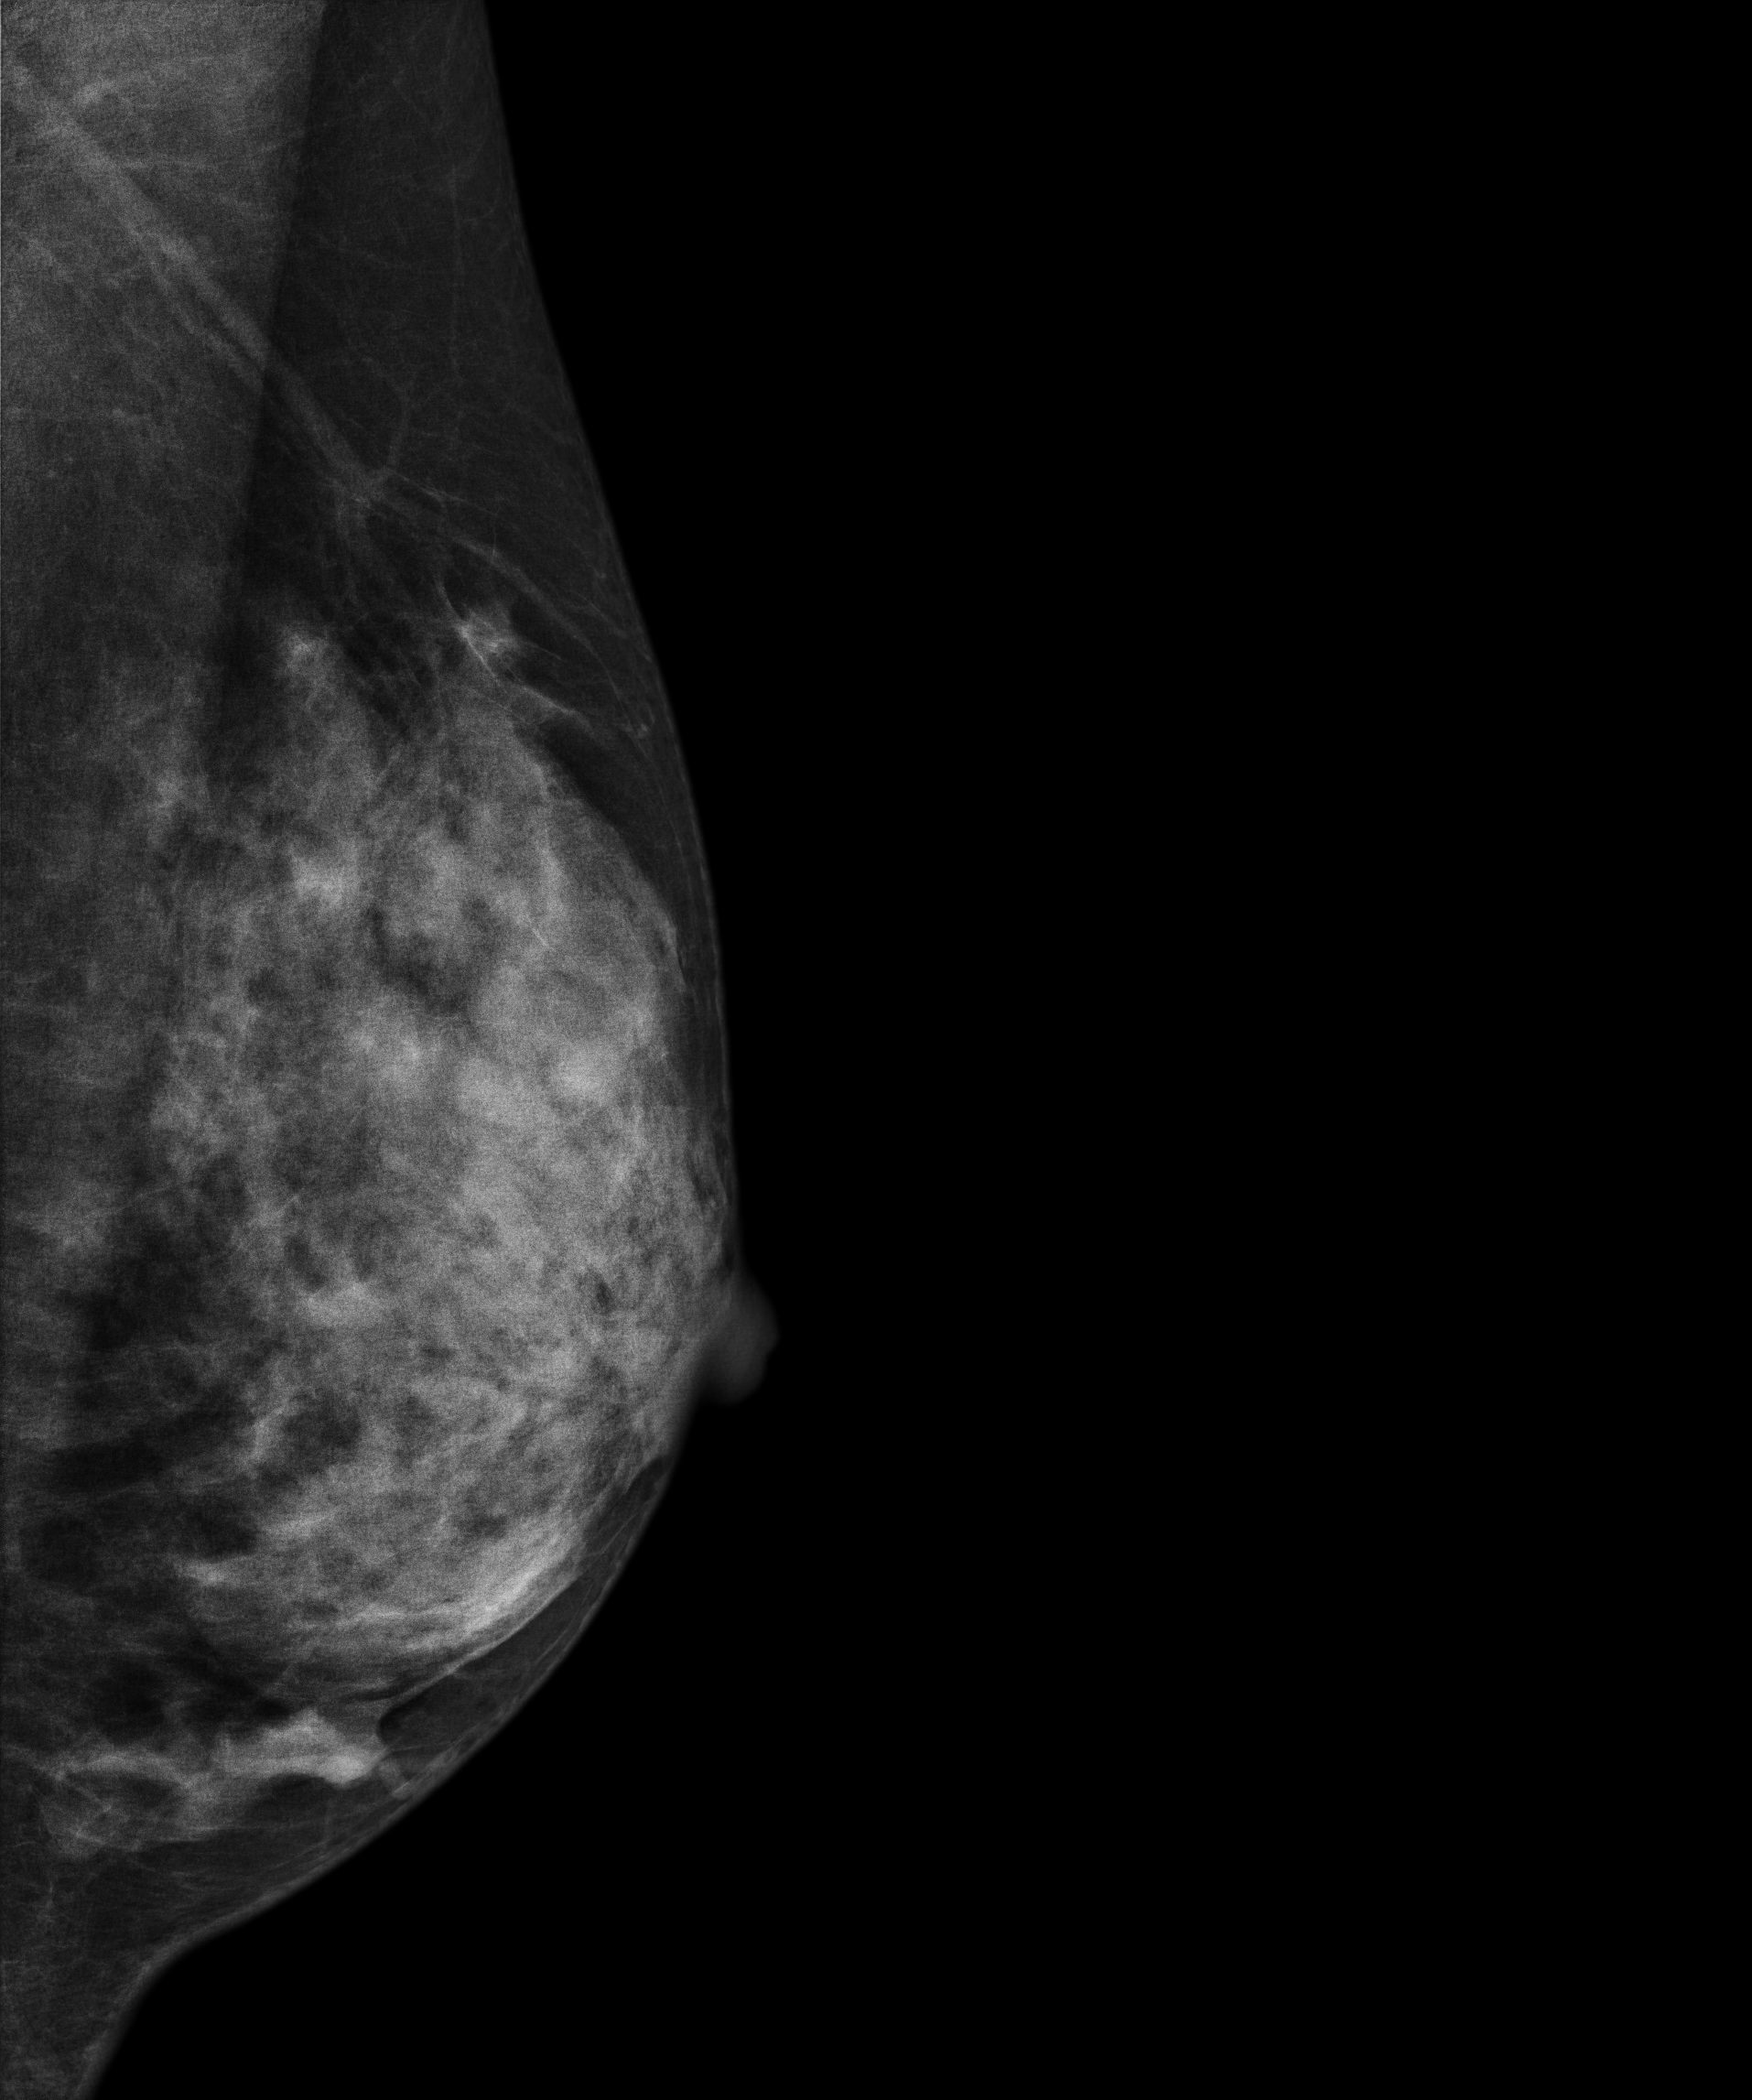
Mammogram, left breast, MLO view. Patient age 46.
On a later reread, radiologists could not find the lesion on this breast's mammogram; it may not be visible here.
This breast has a mass, pathology-confirmed benign.